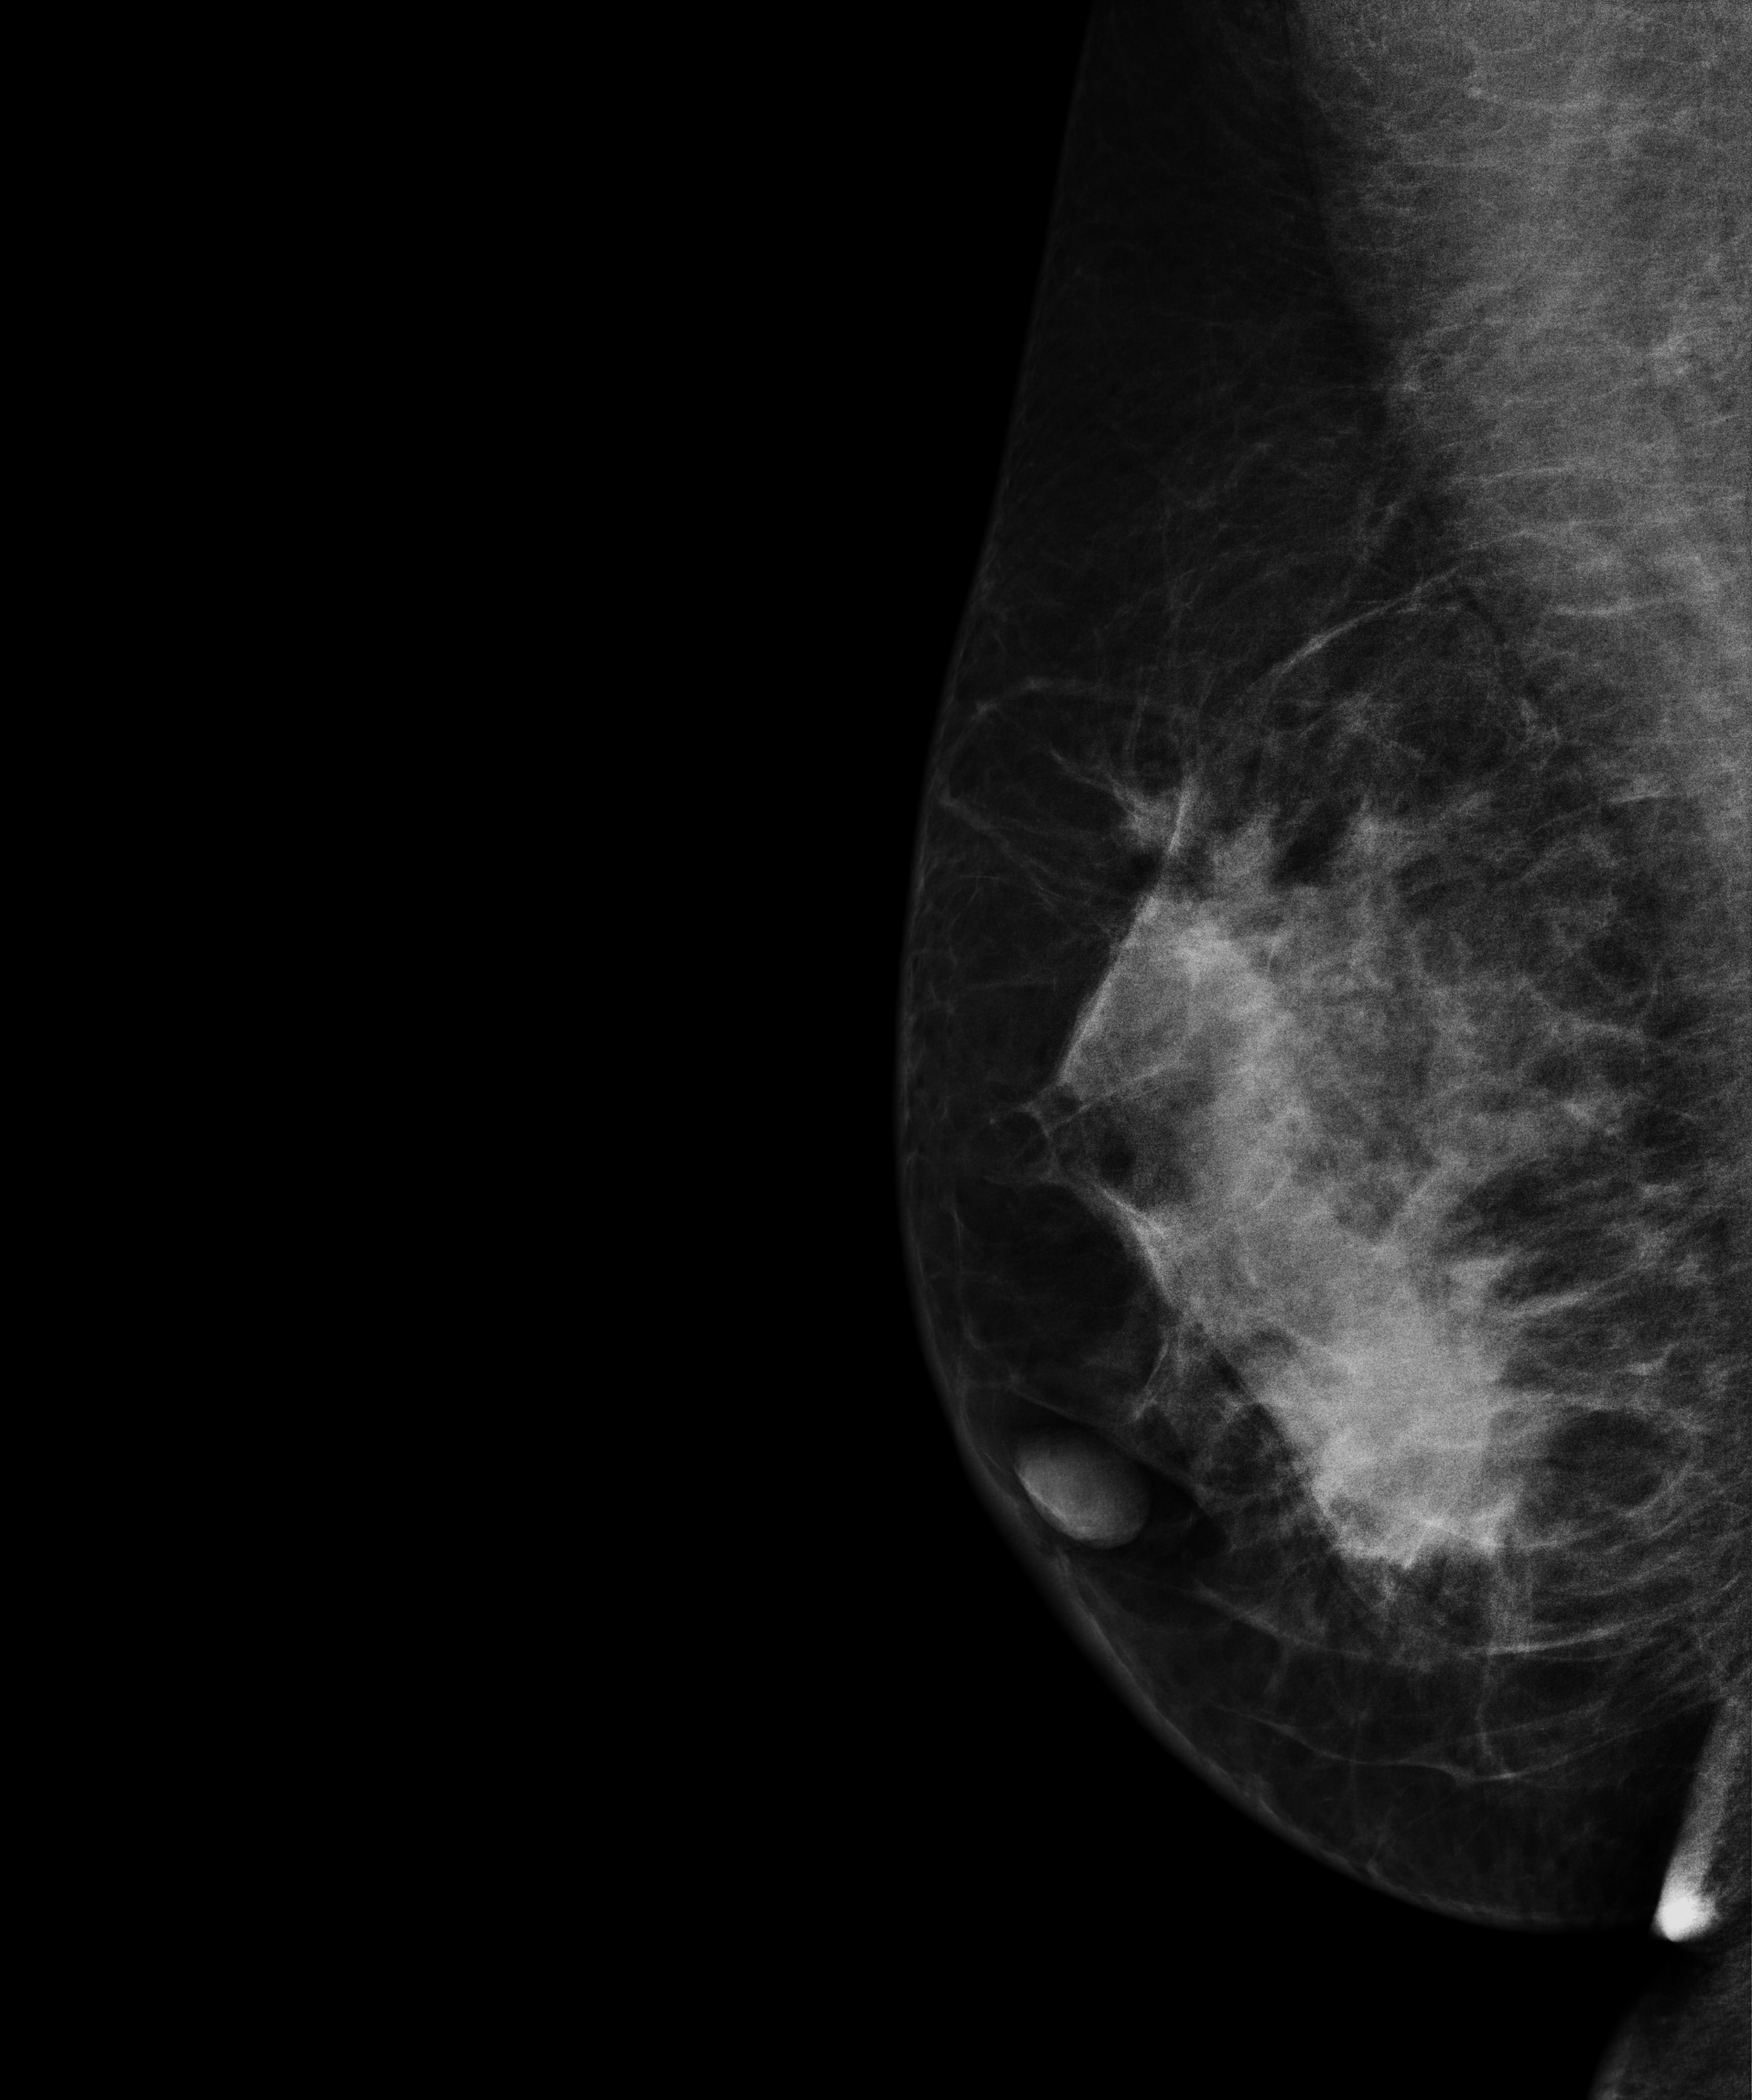
Mammogram, right breast, medio-lateral oblique view. Patient age 41.
This breast has a mass, biopsy-proven malignant. Molecular subtype: luminal B.